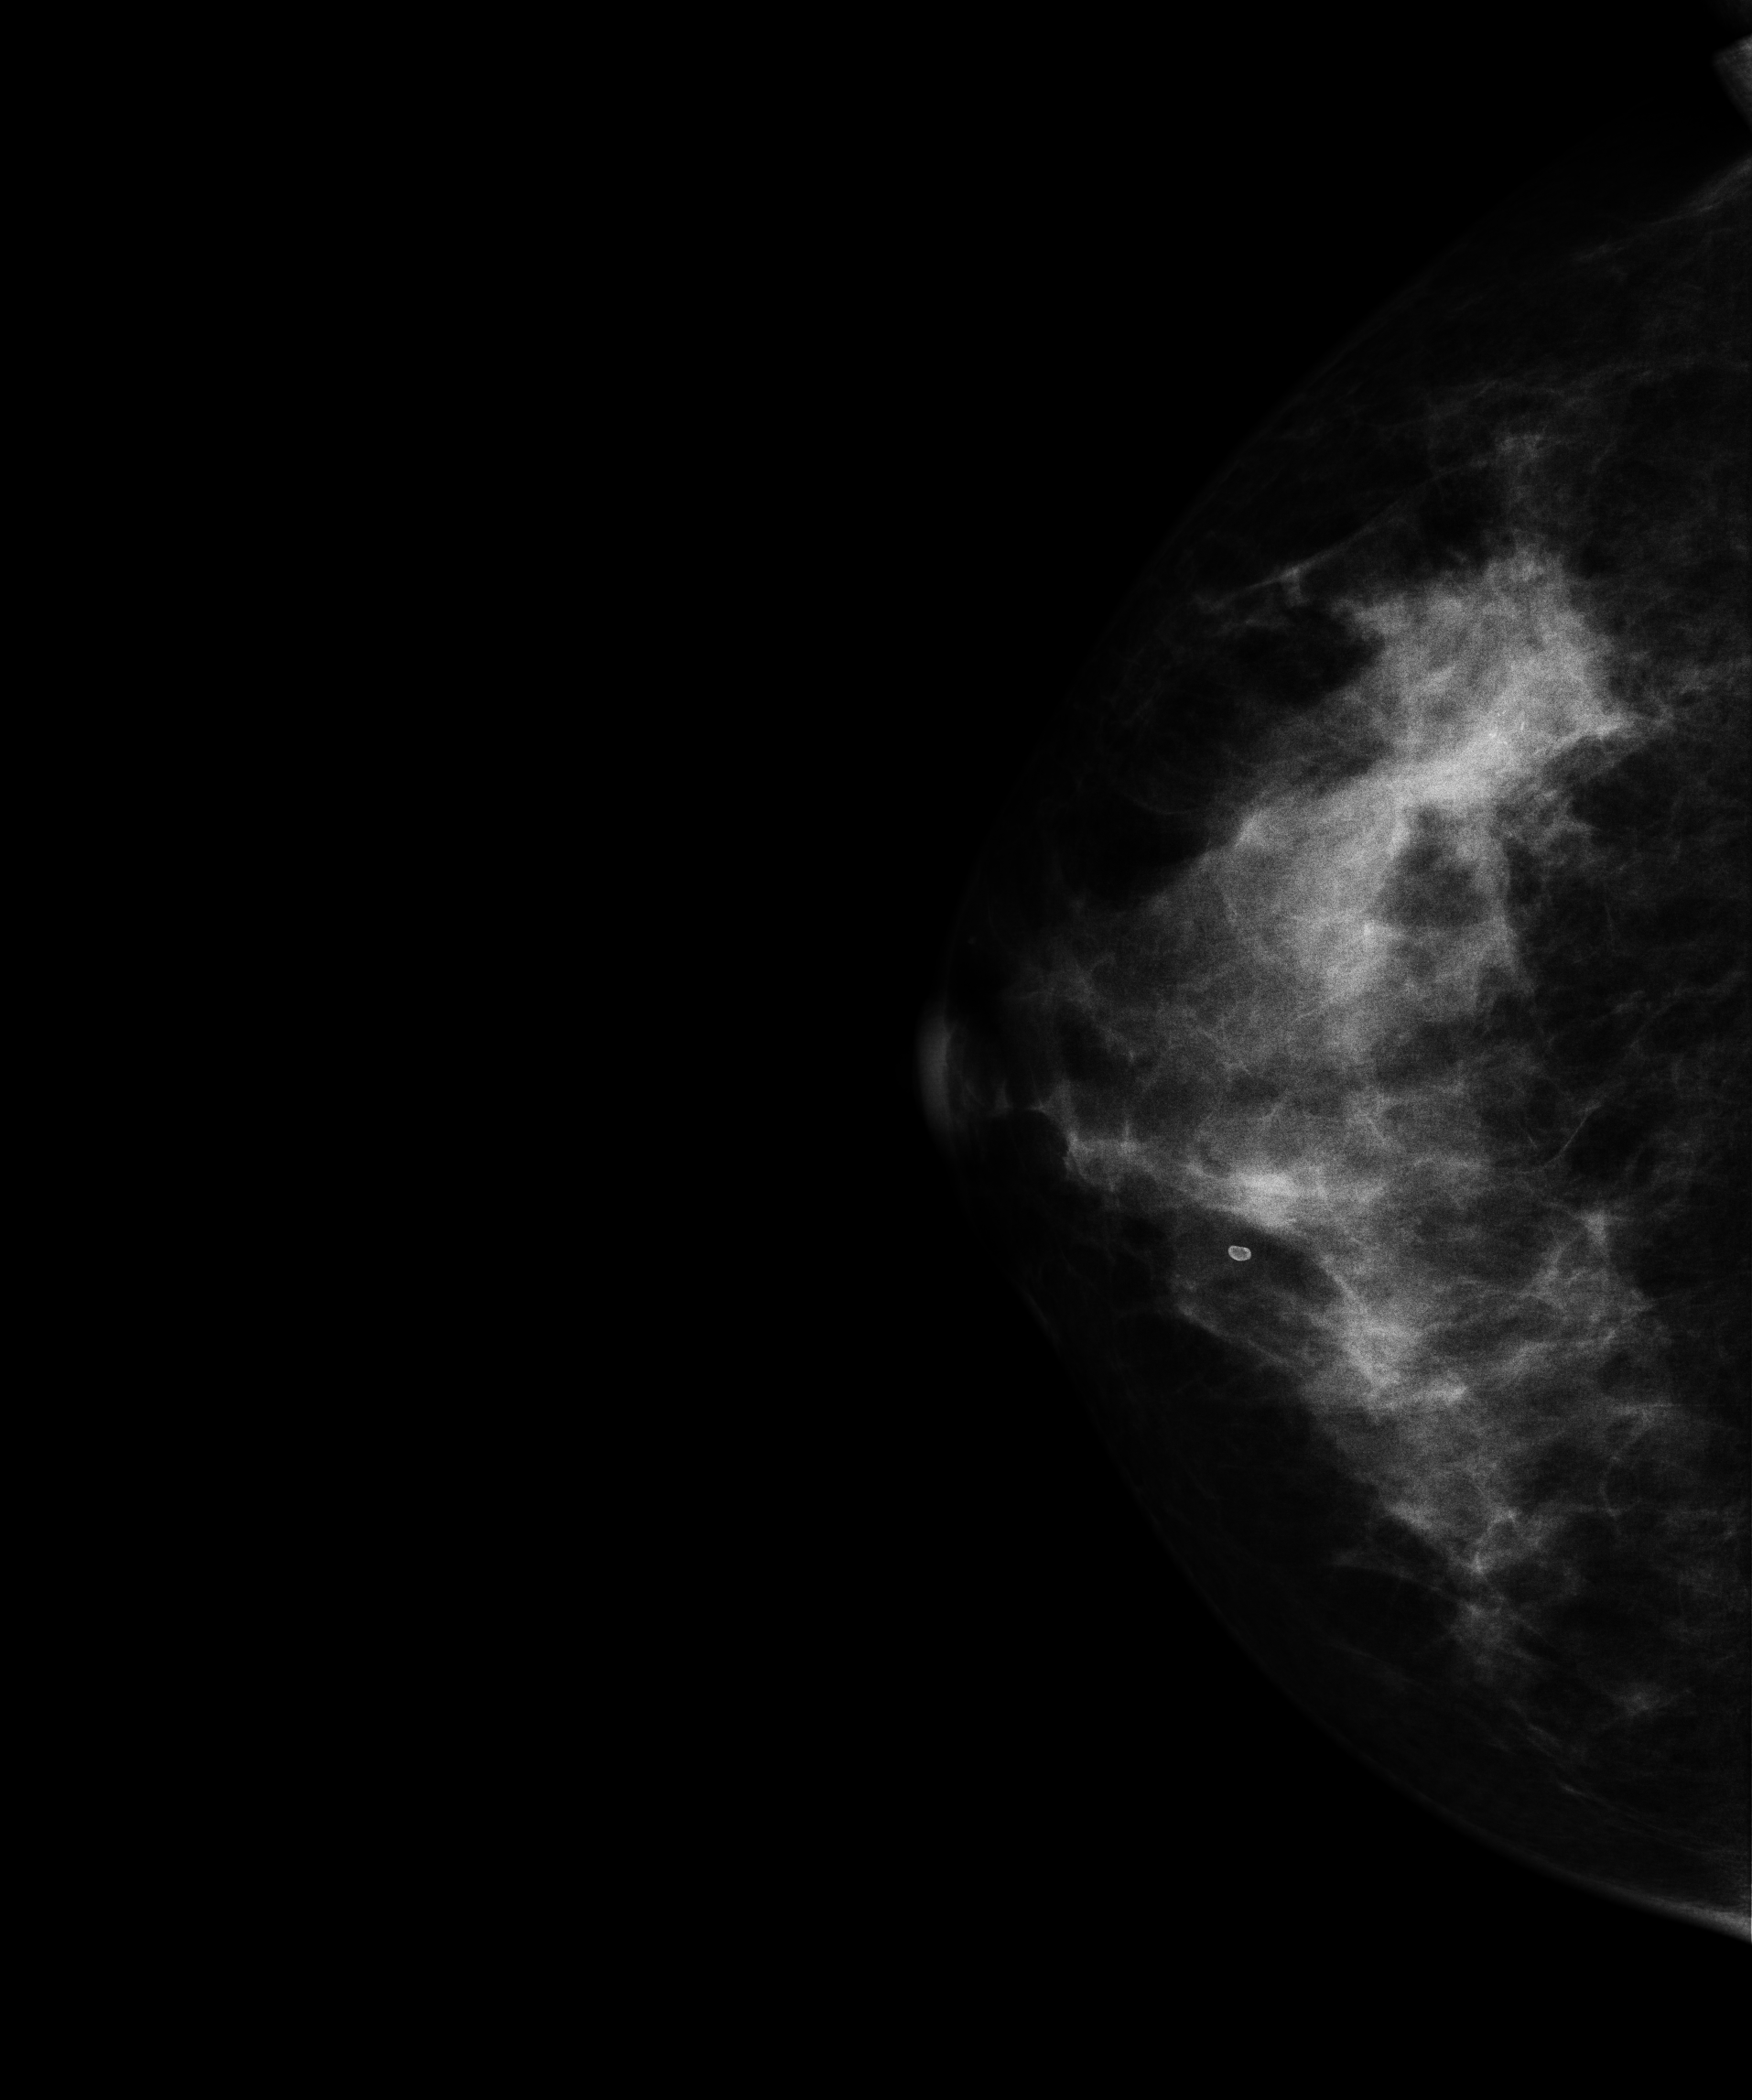
Mammogram — right CC. Patient age 47.
This breast has a mass and calcifications, biopsy-confirmed malignant. Molecular subtype: luminal B.